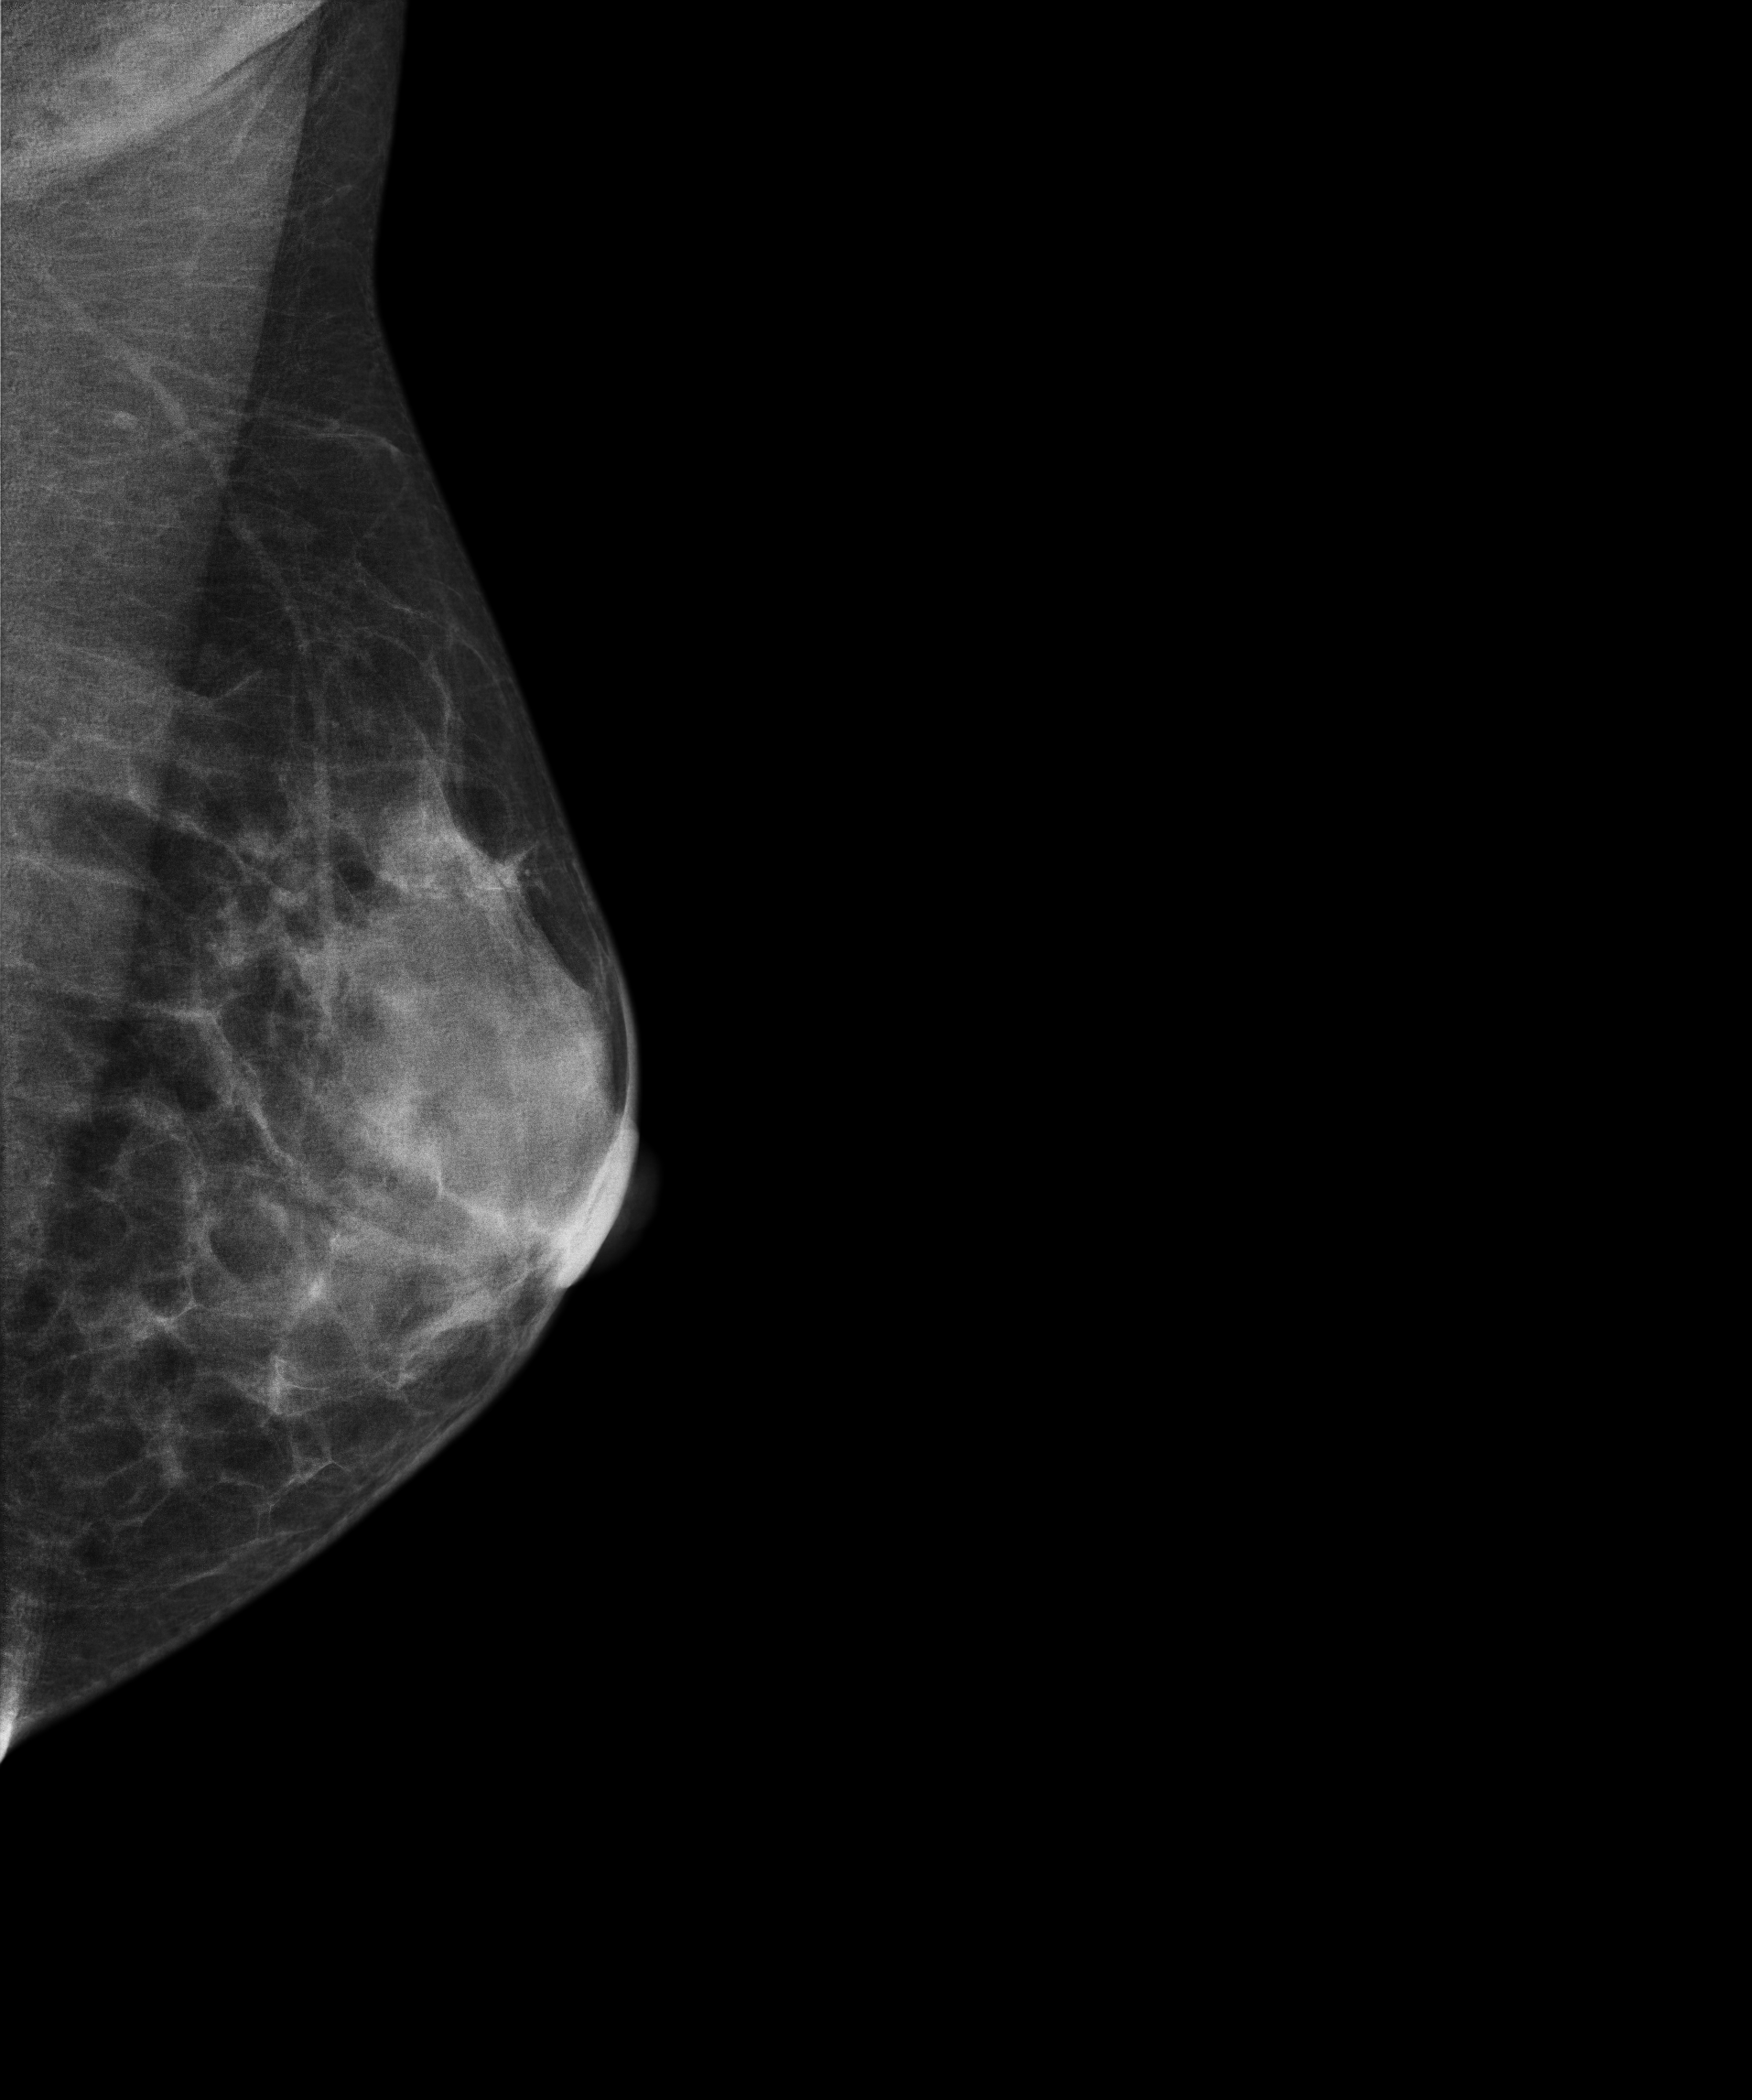
MLO mammogram of the left breast. 35-year-old patient.
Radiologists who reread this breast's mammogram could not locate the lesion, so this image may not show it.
This breast has a mass, pathology-confirmed benign.